Digital mammography. Left breast, CC projection. 31 y/o patient.
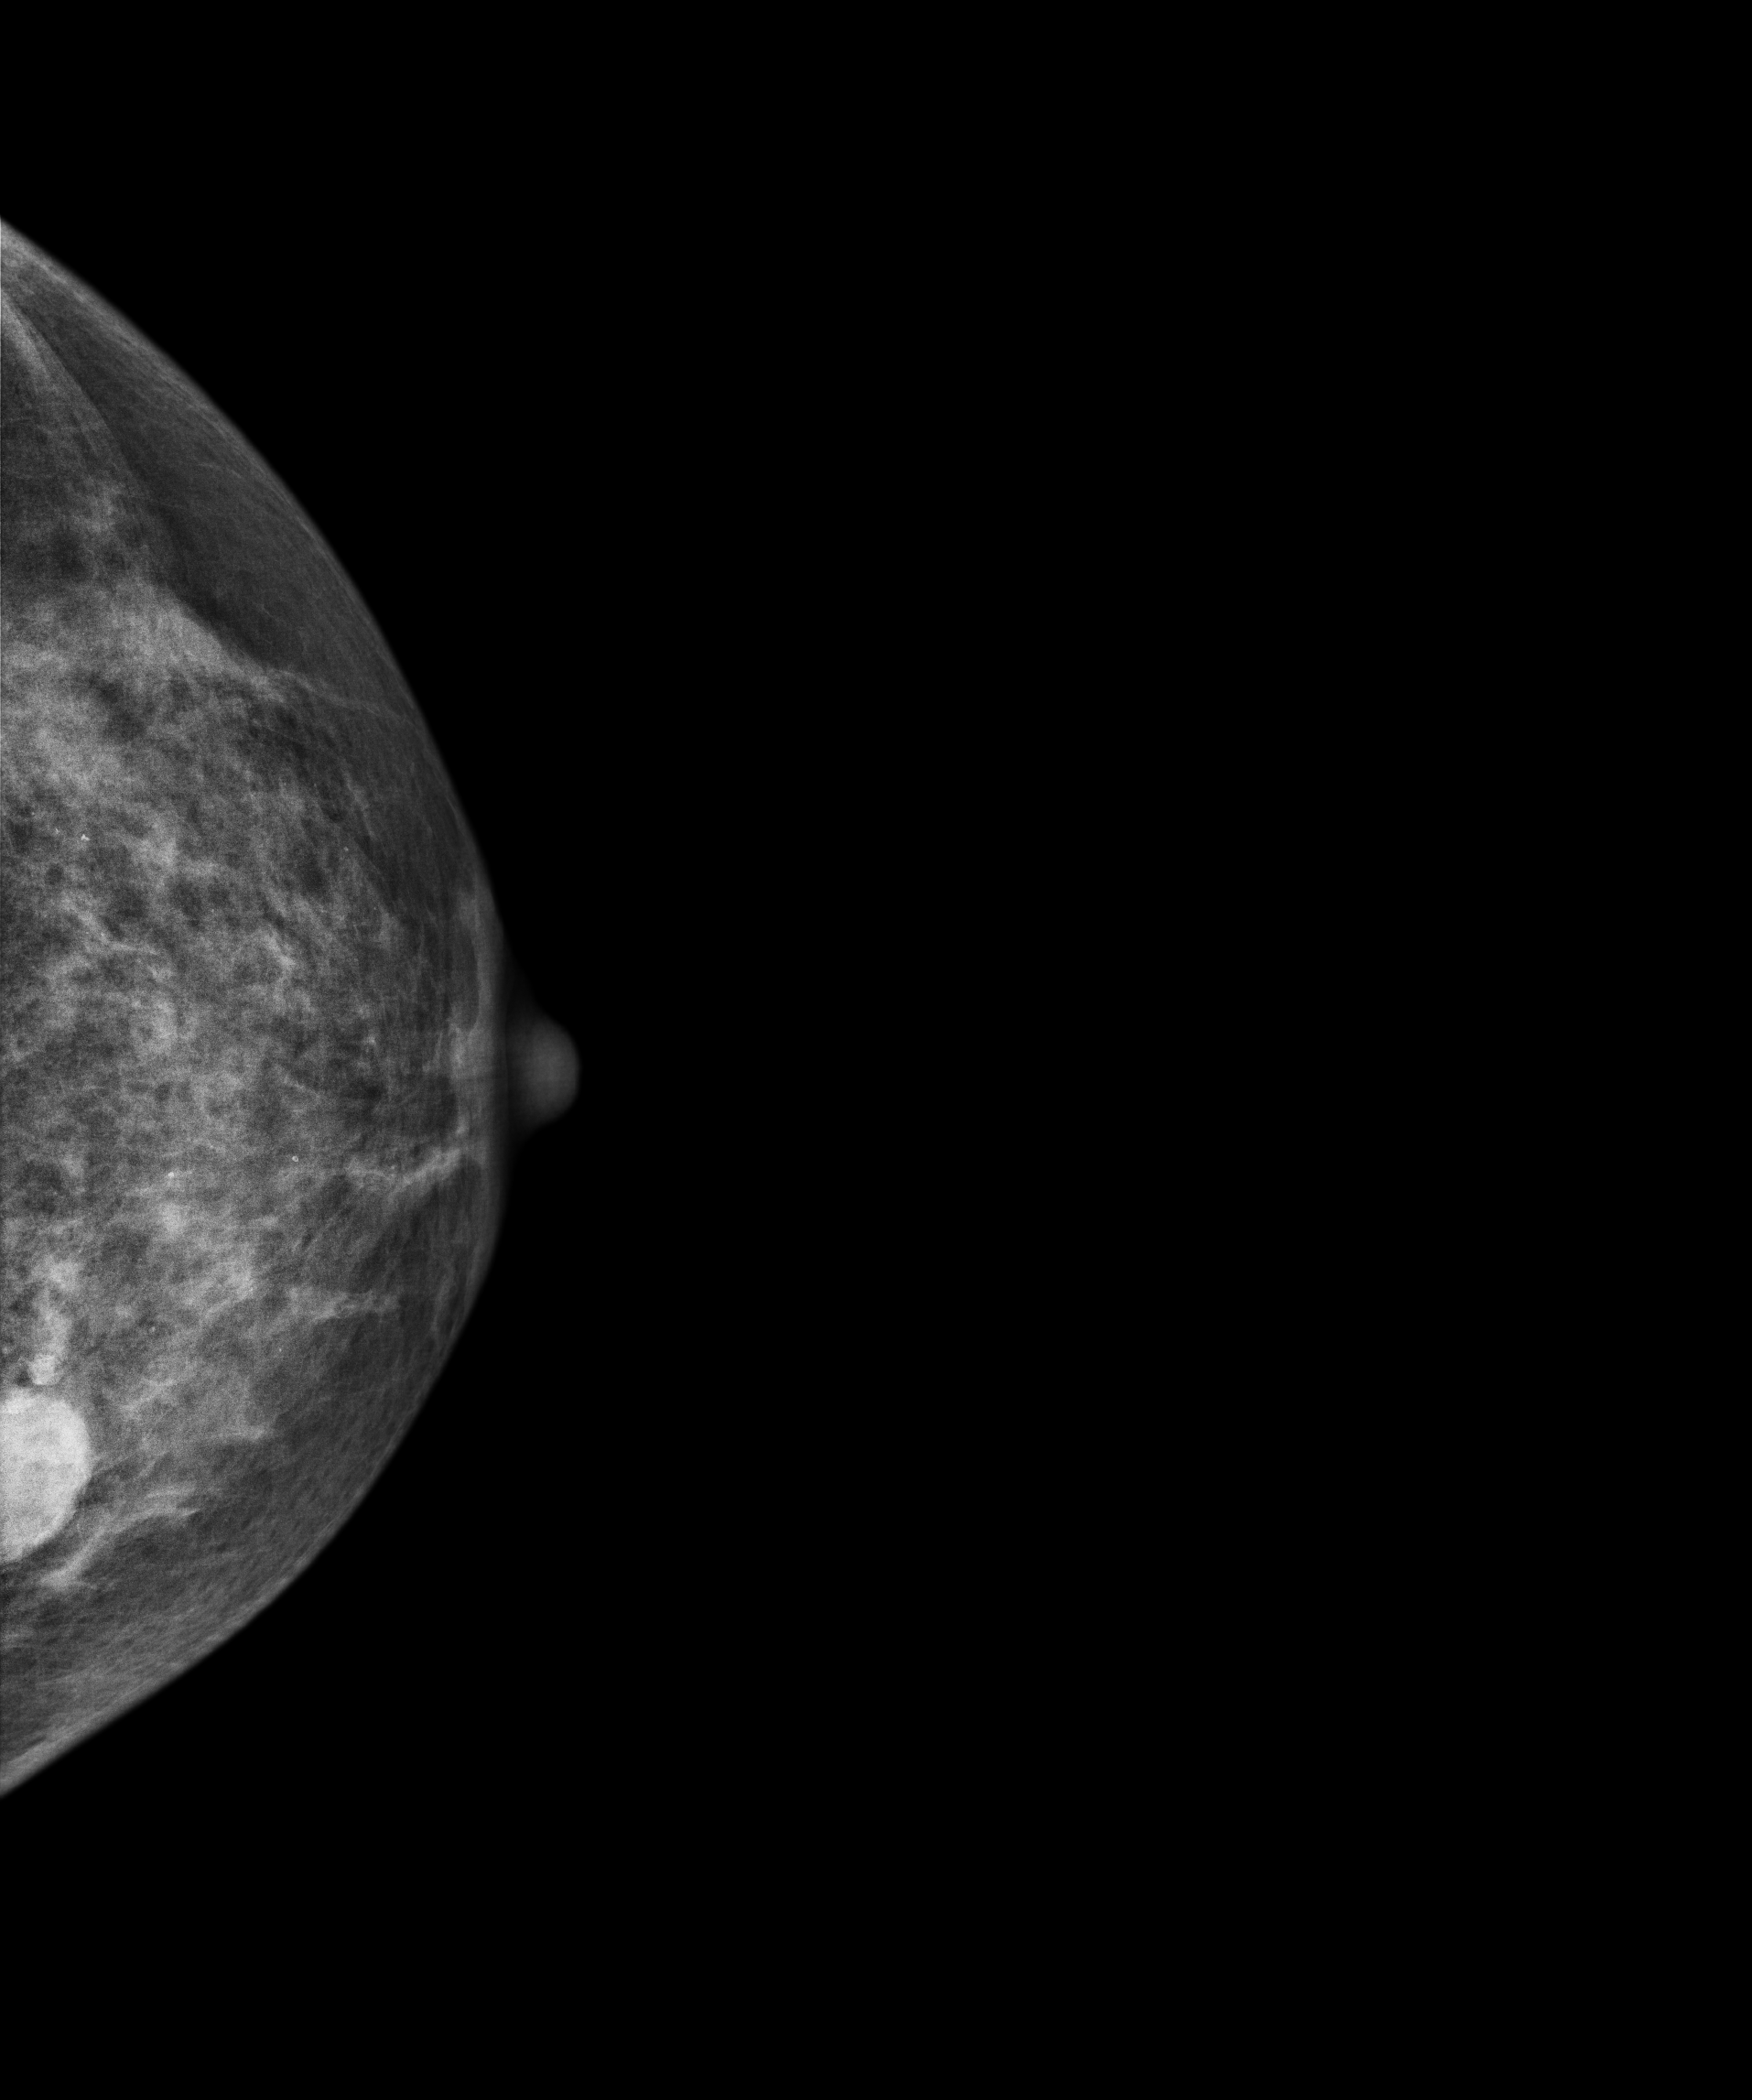
This breast has a mass, histologically confirmed benign.